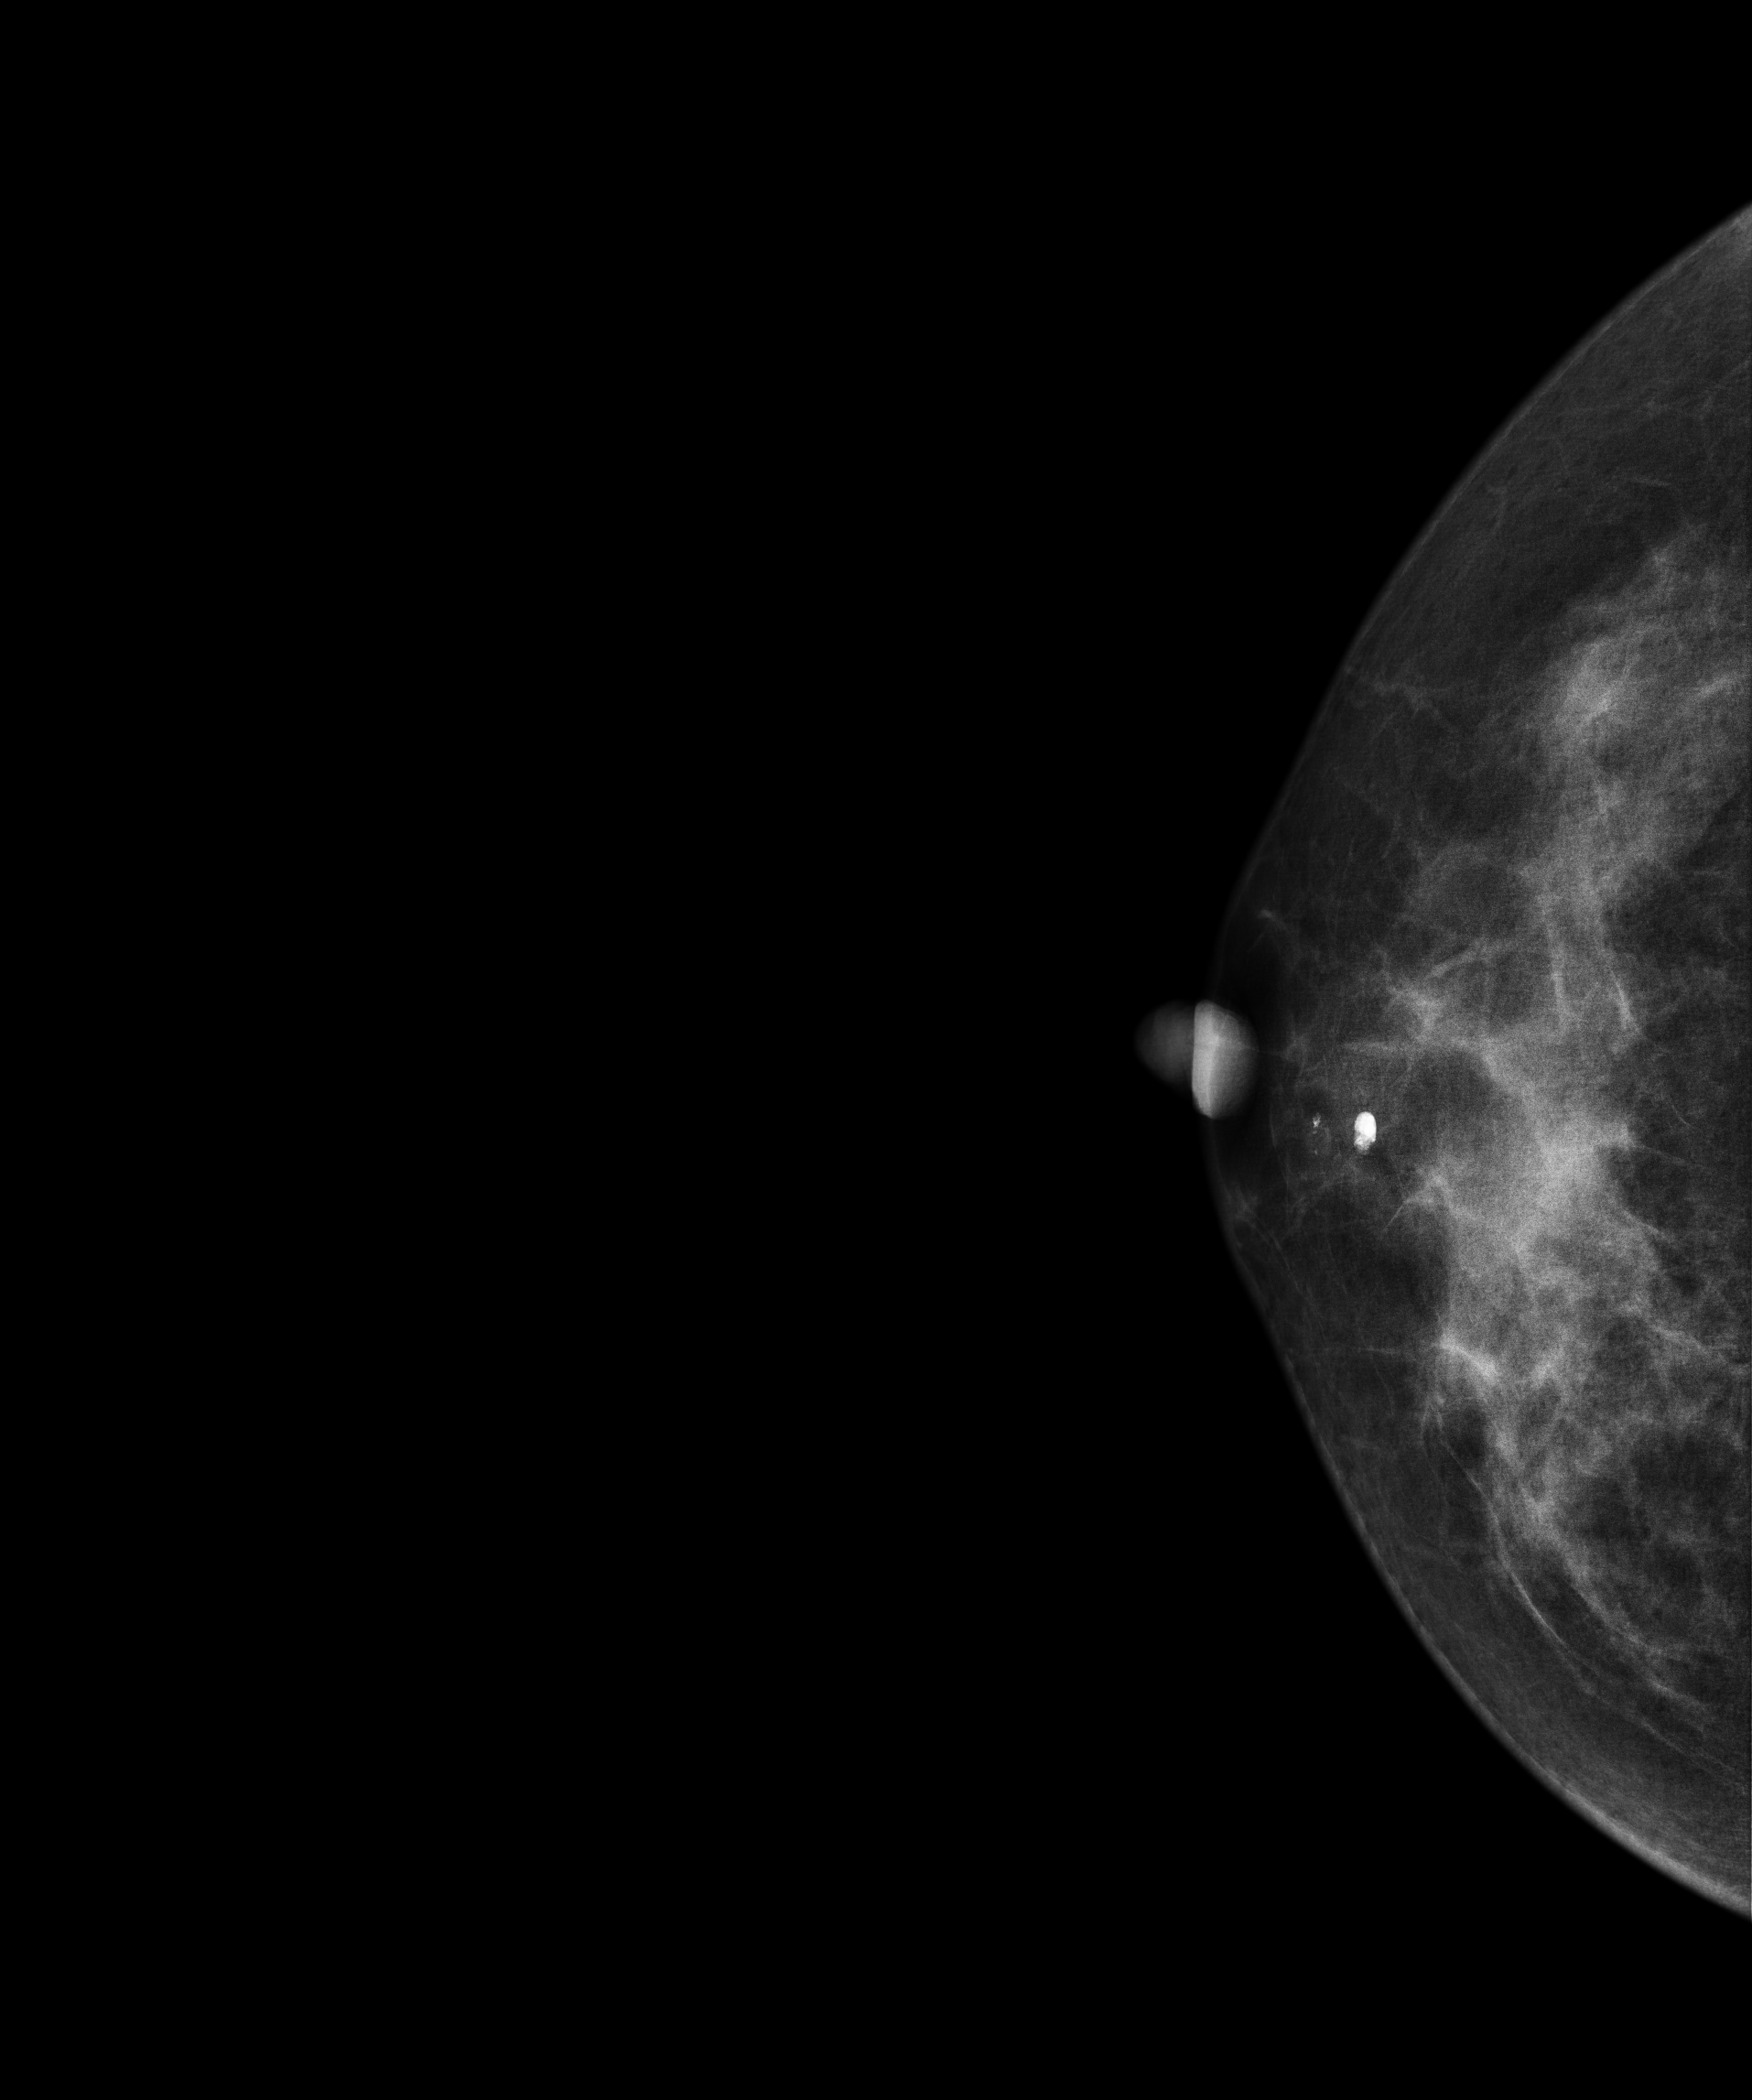
Digital mammography. Right breast, CC projection. 35-year-old patient.
Contralateral breast — no documented abnormality on this side.